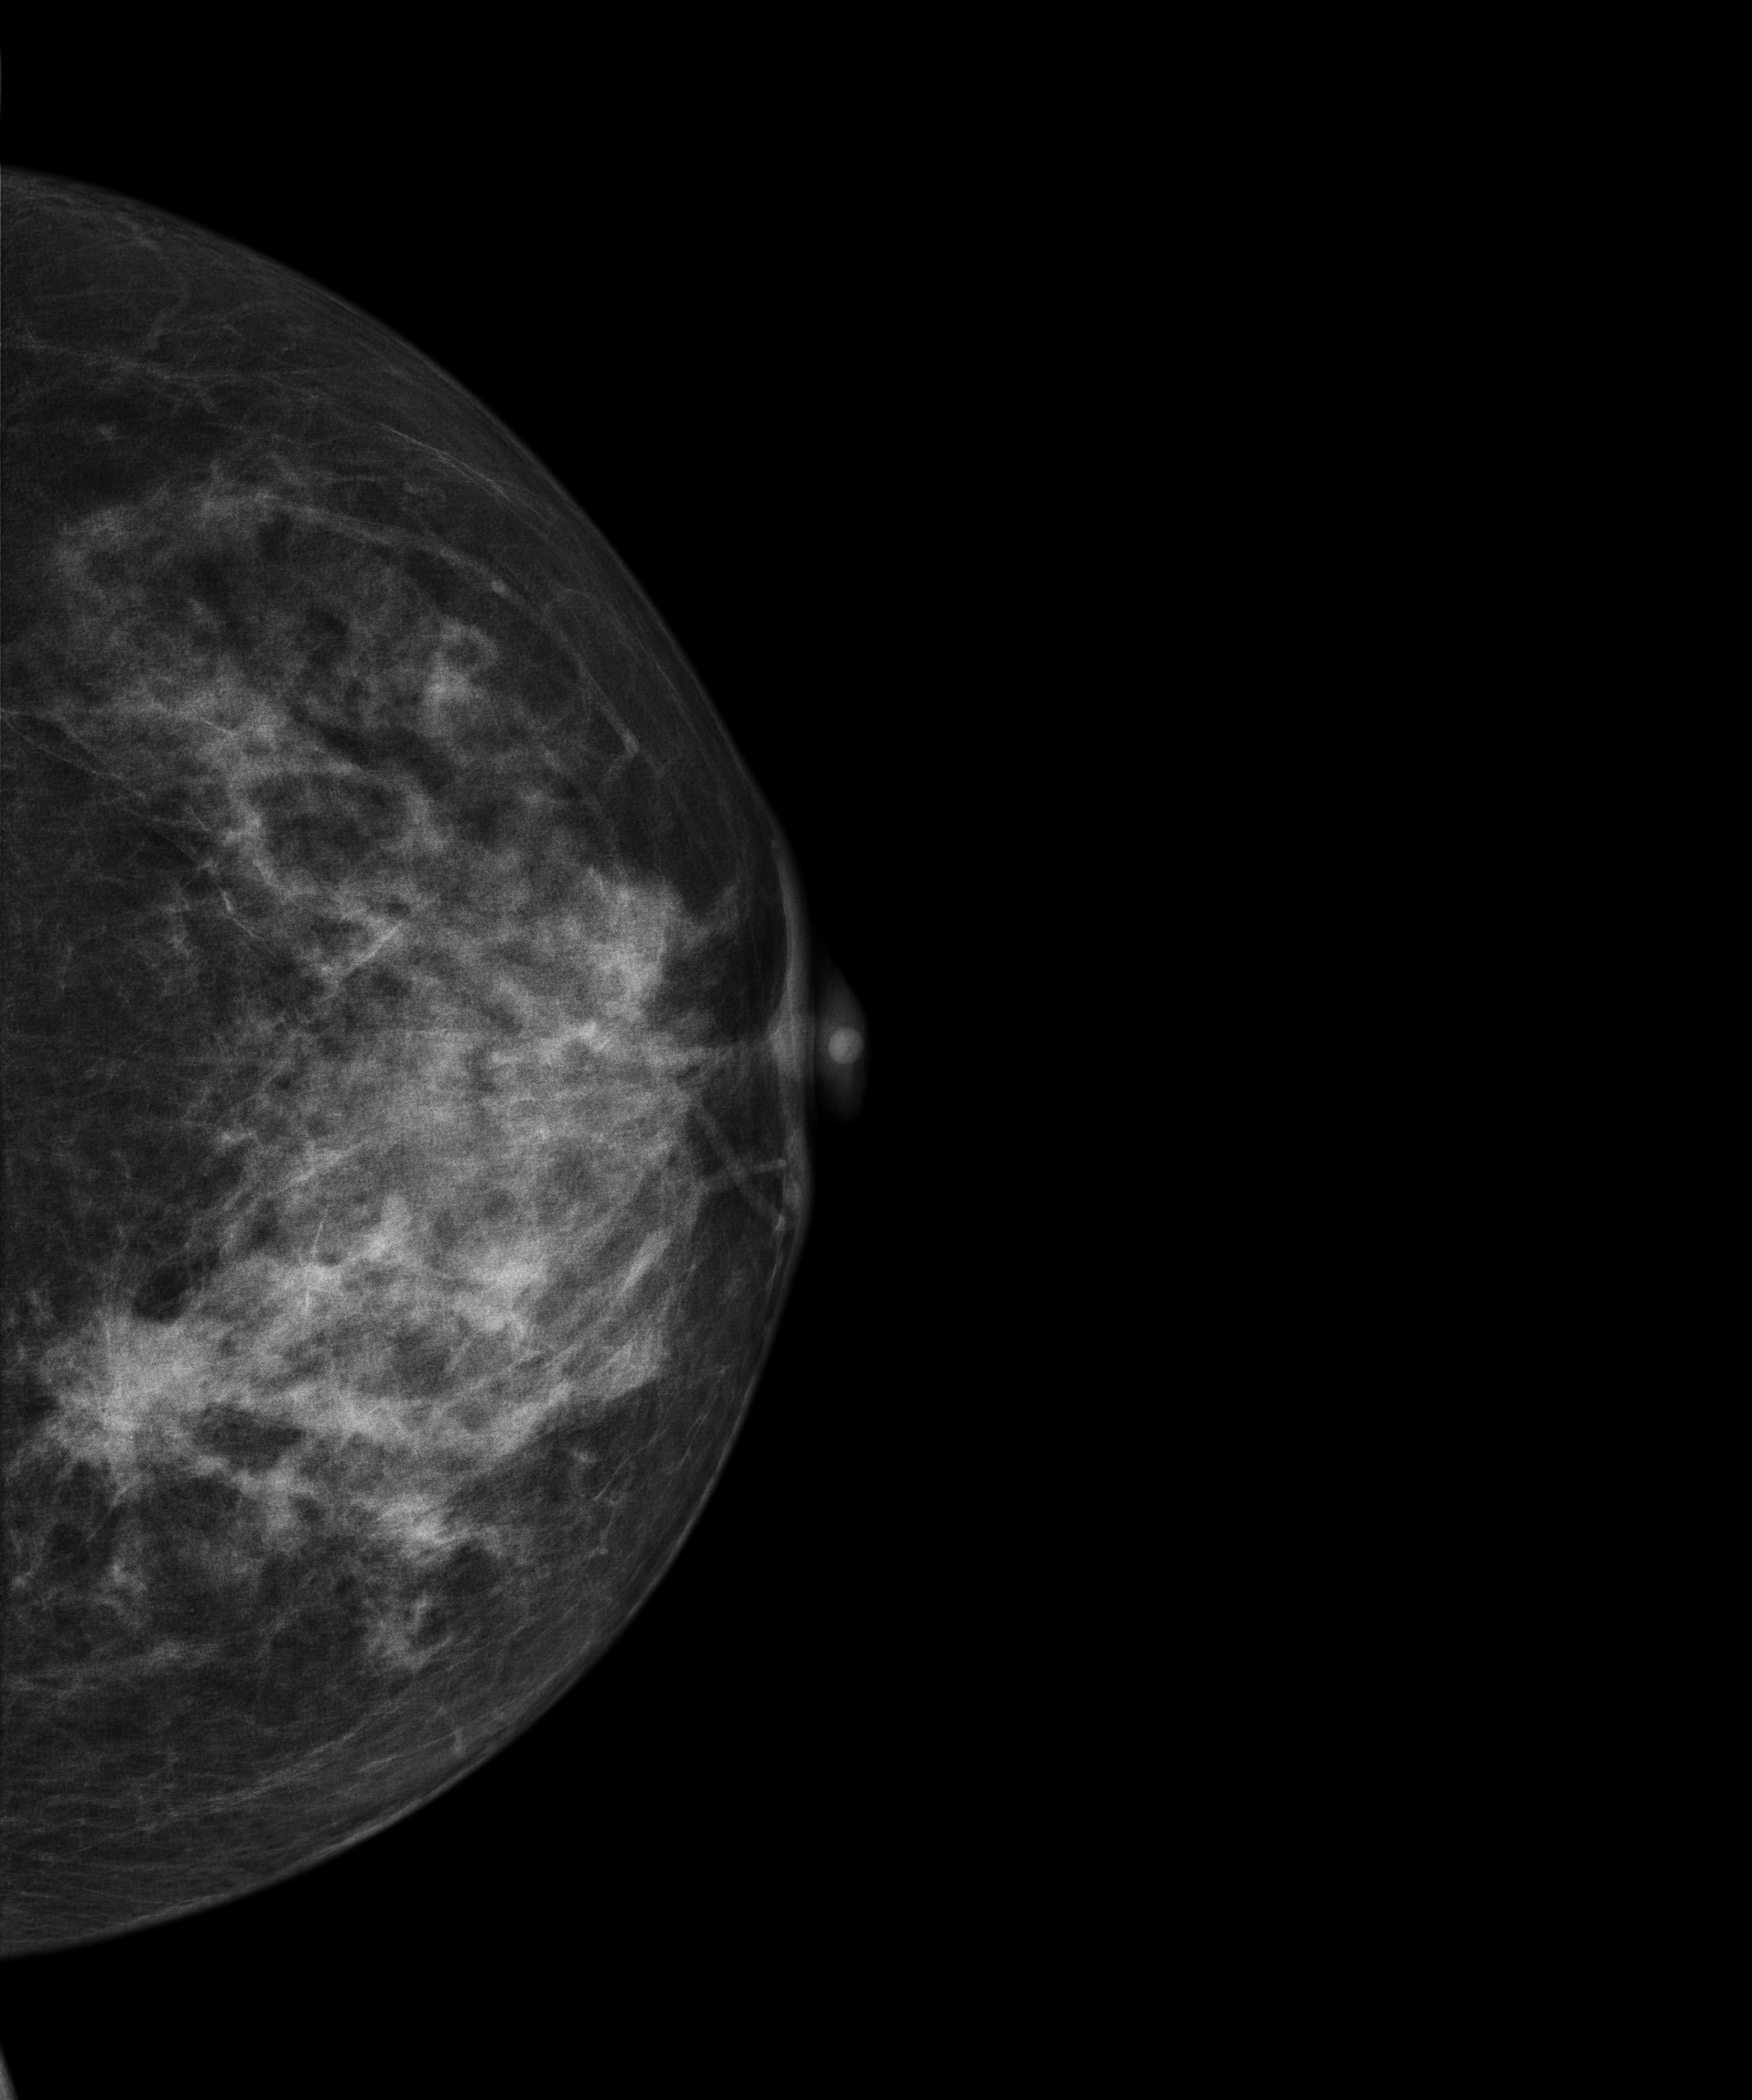
Left-breast mammogram, cranio-caudal. 69 y/o patient.
This breast has a mass, biopsy-confirmed malignant. Molecular subtype: luminal A.